Mammogram — right medio-lateral oblique. Patient age 53.
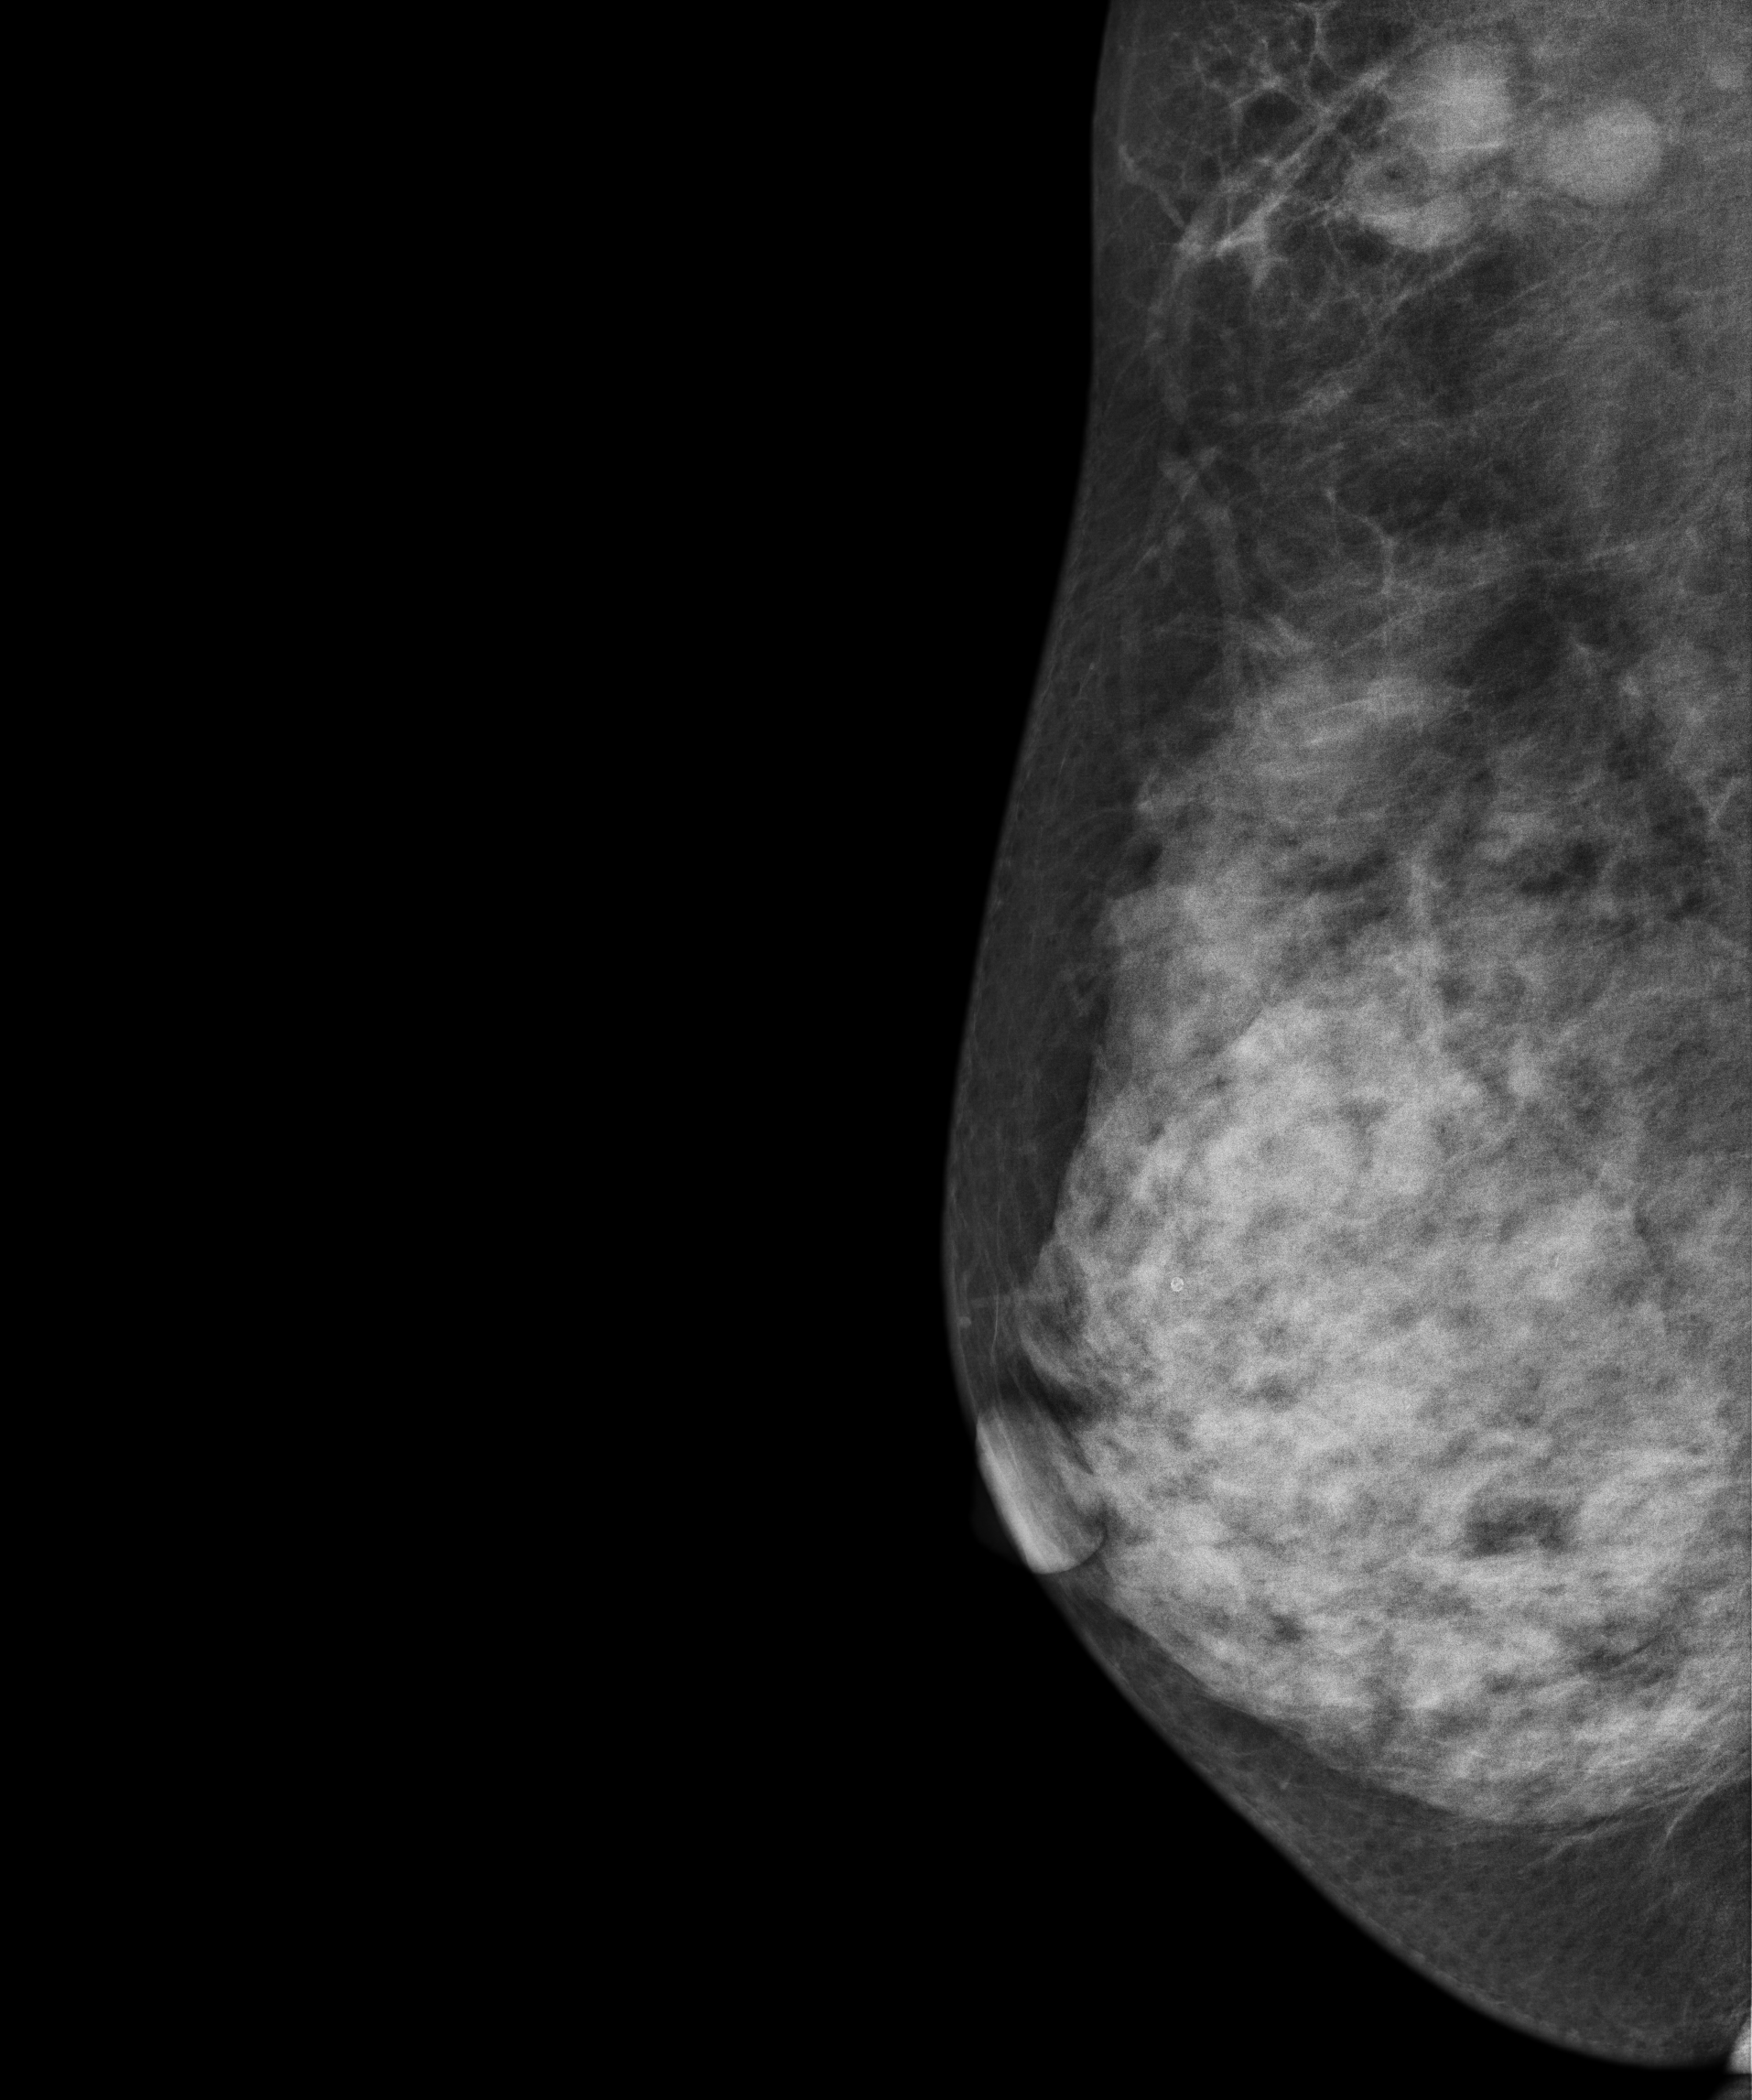
This breast has a mass, pathology-confirmed malignant. Molecular subtype: luminal B.